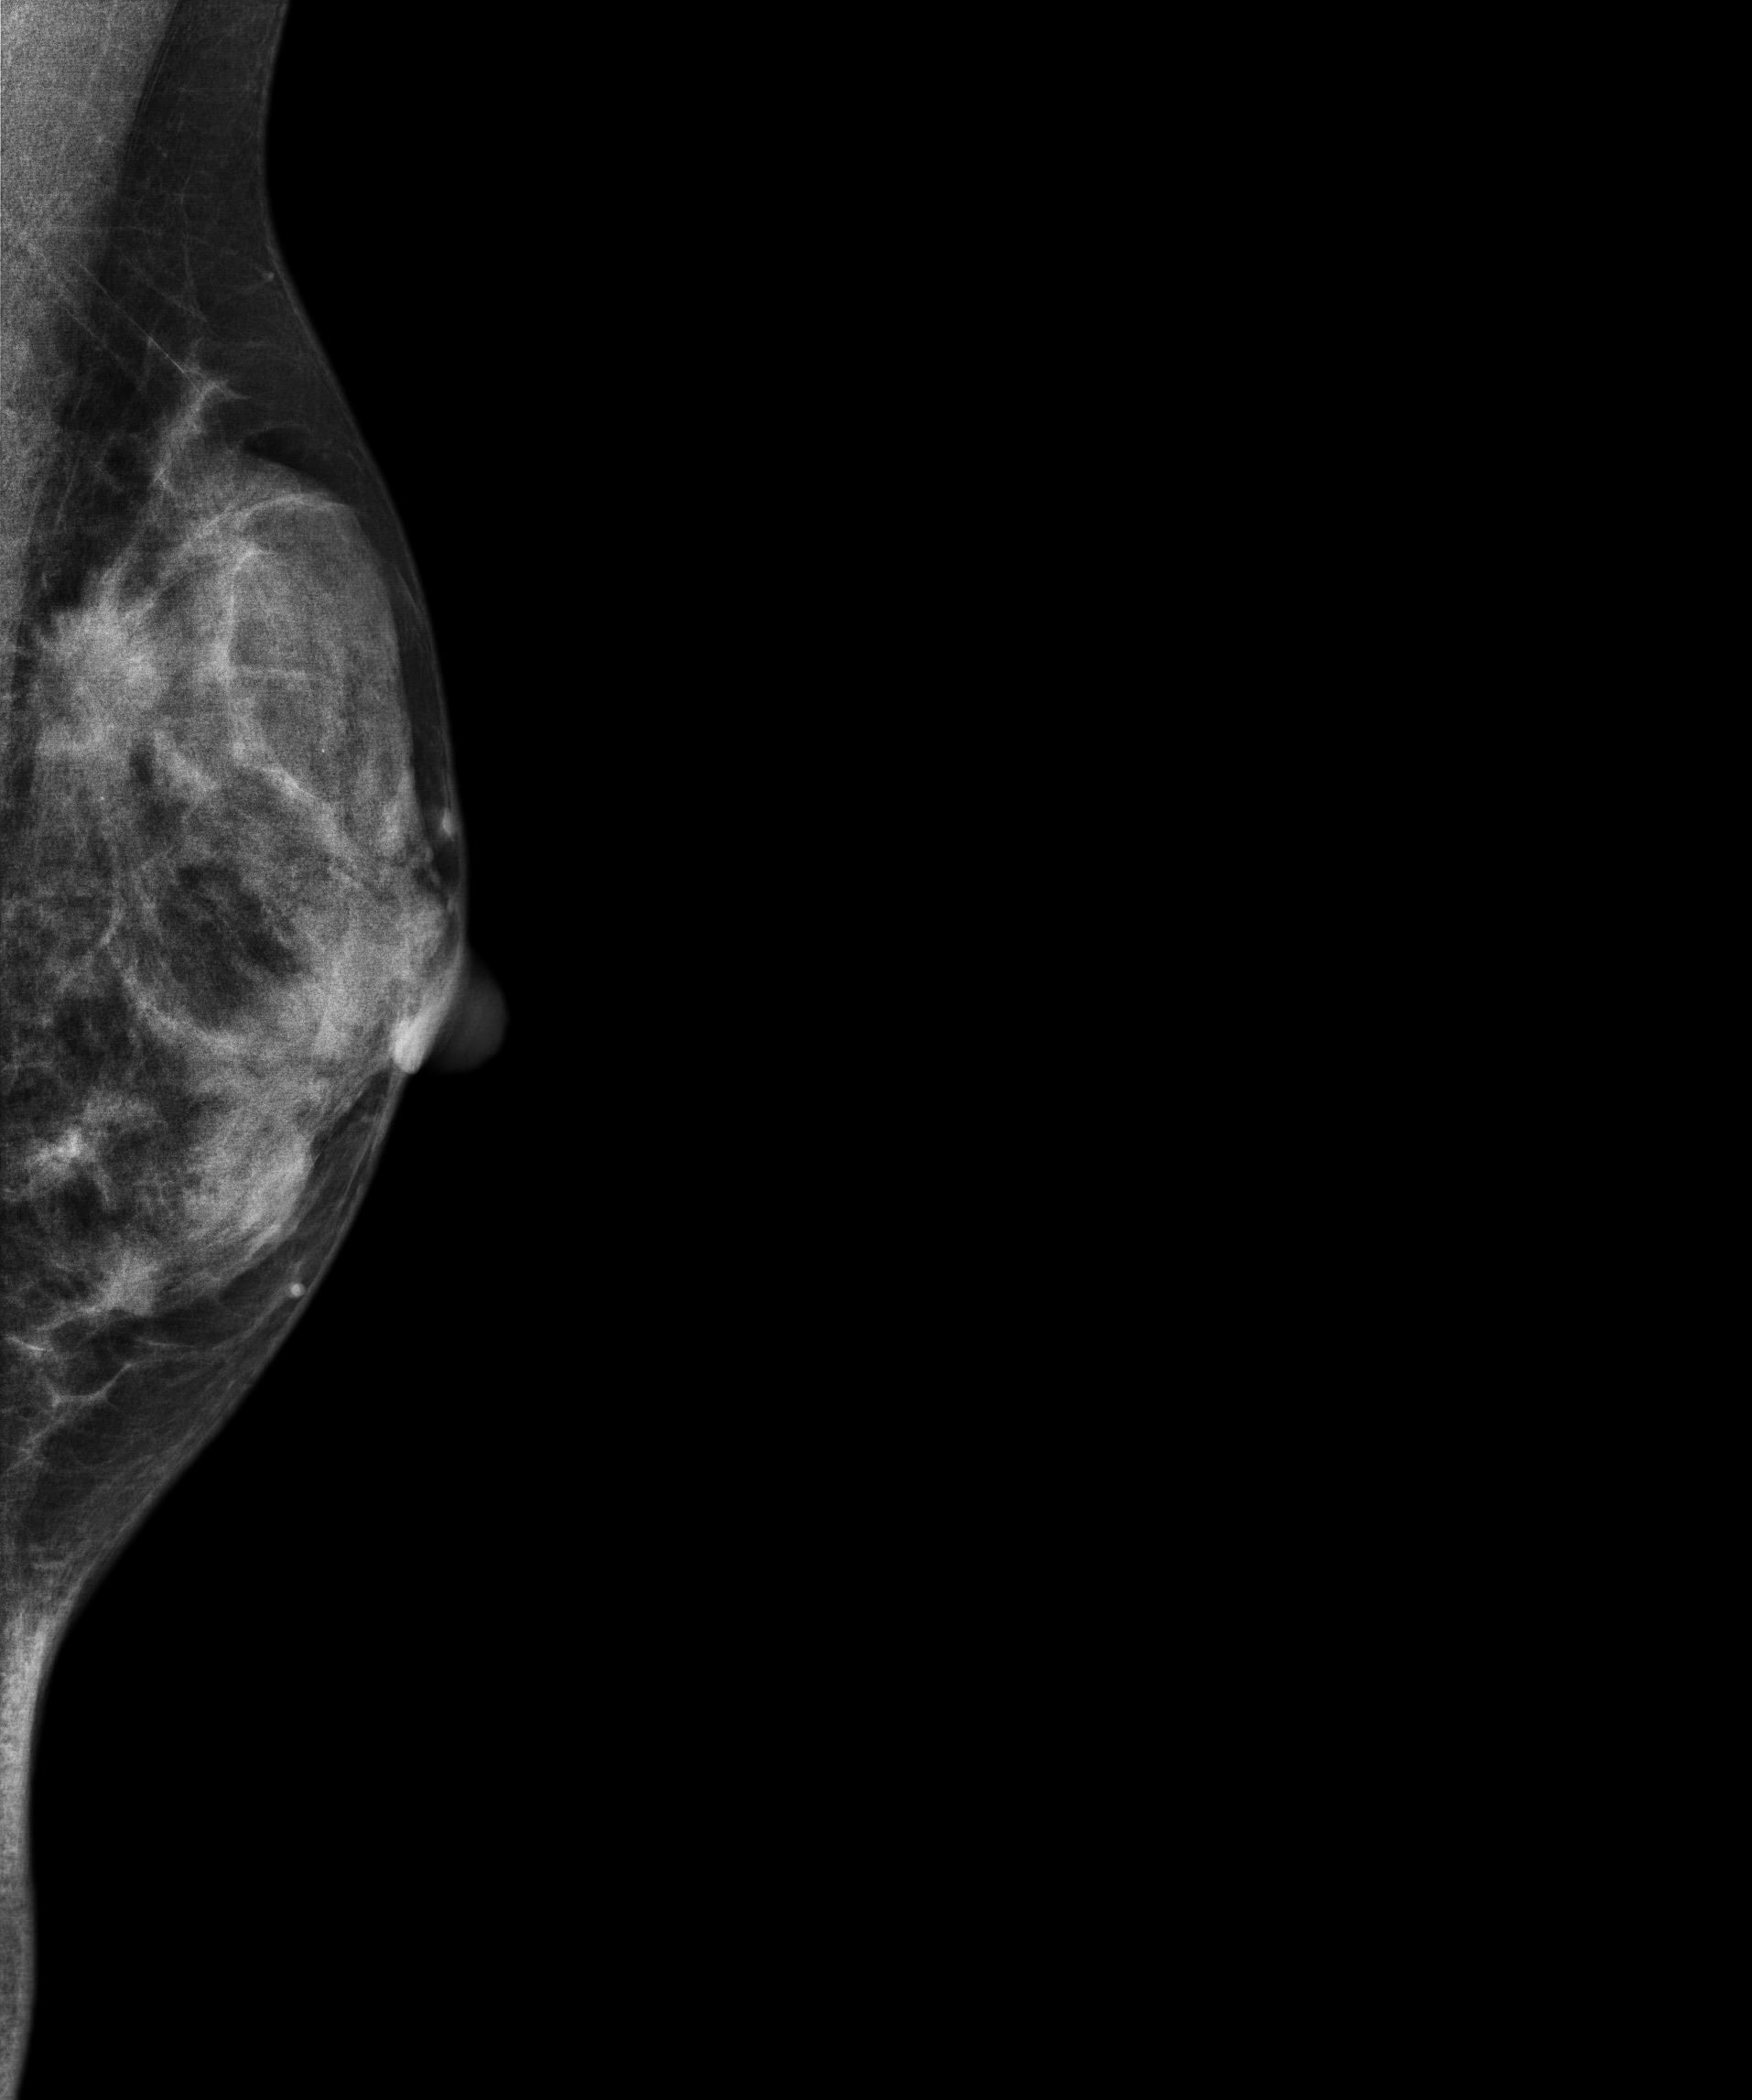
Digital mammography. Left breast, medio-lateral oblique projection. 45 y/o patient.
This breast has a mass, biopsy-proven malignant. Molecular subtype: luminal A.